Digital mammography. Left breast, cranio-caudal projection. 41-year-old patient.
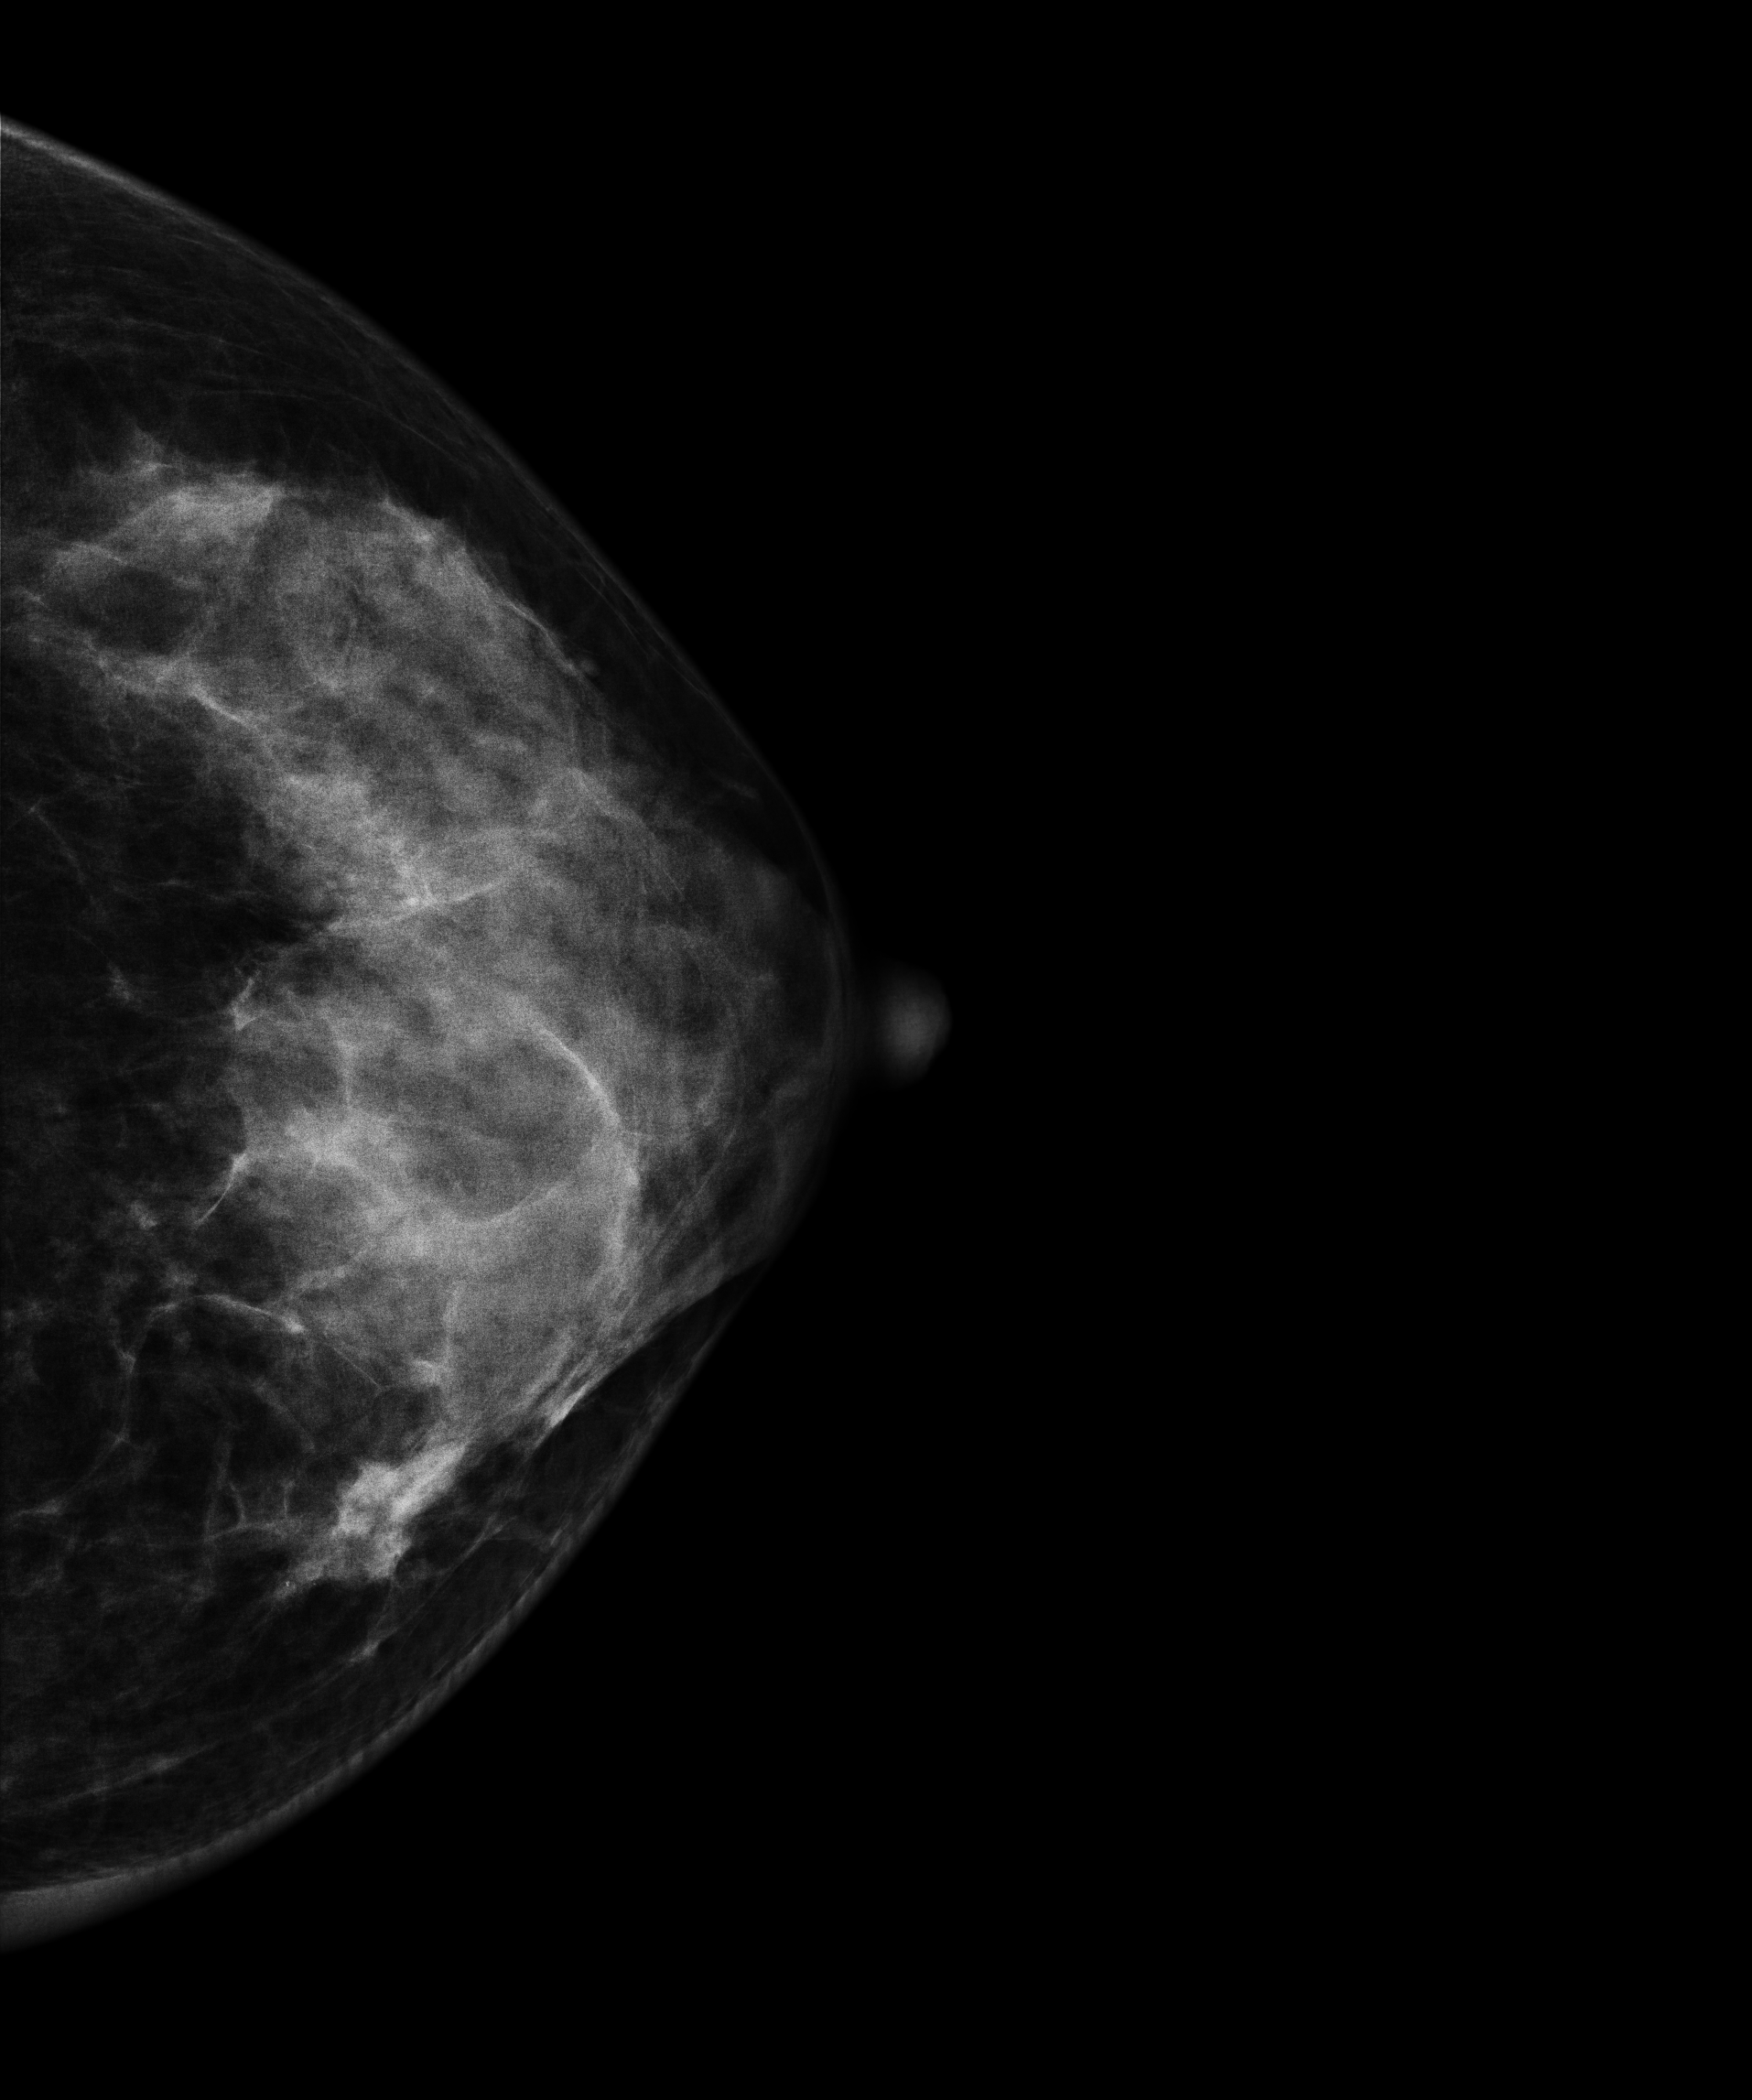
This breast has a mass, biopsy-proven malignant.